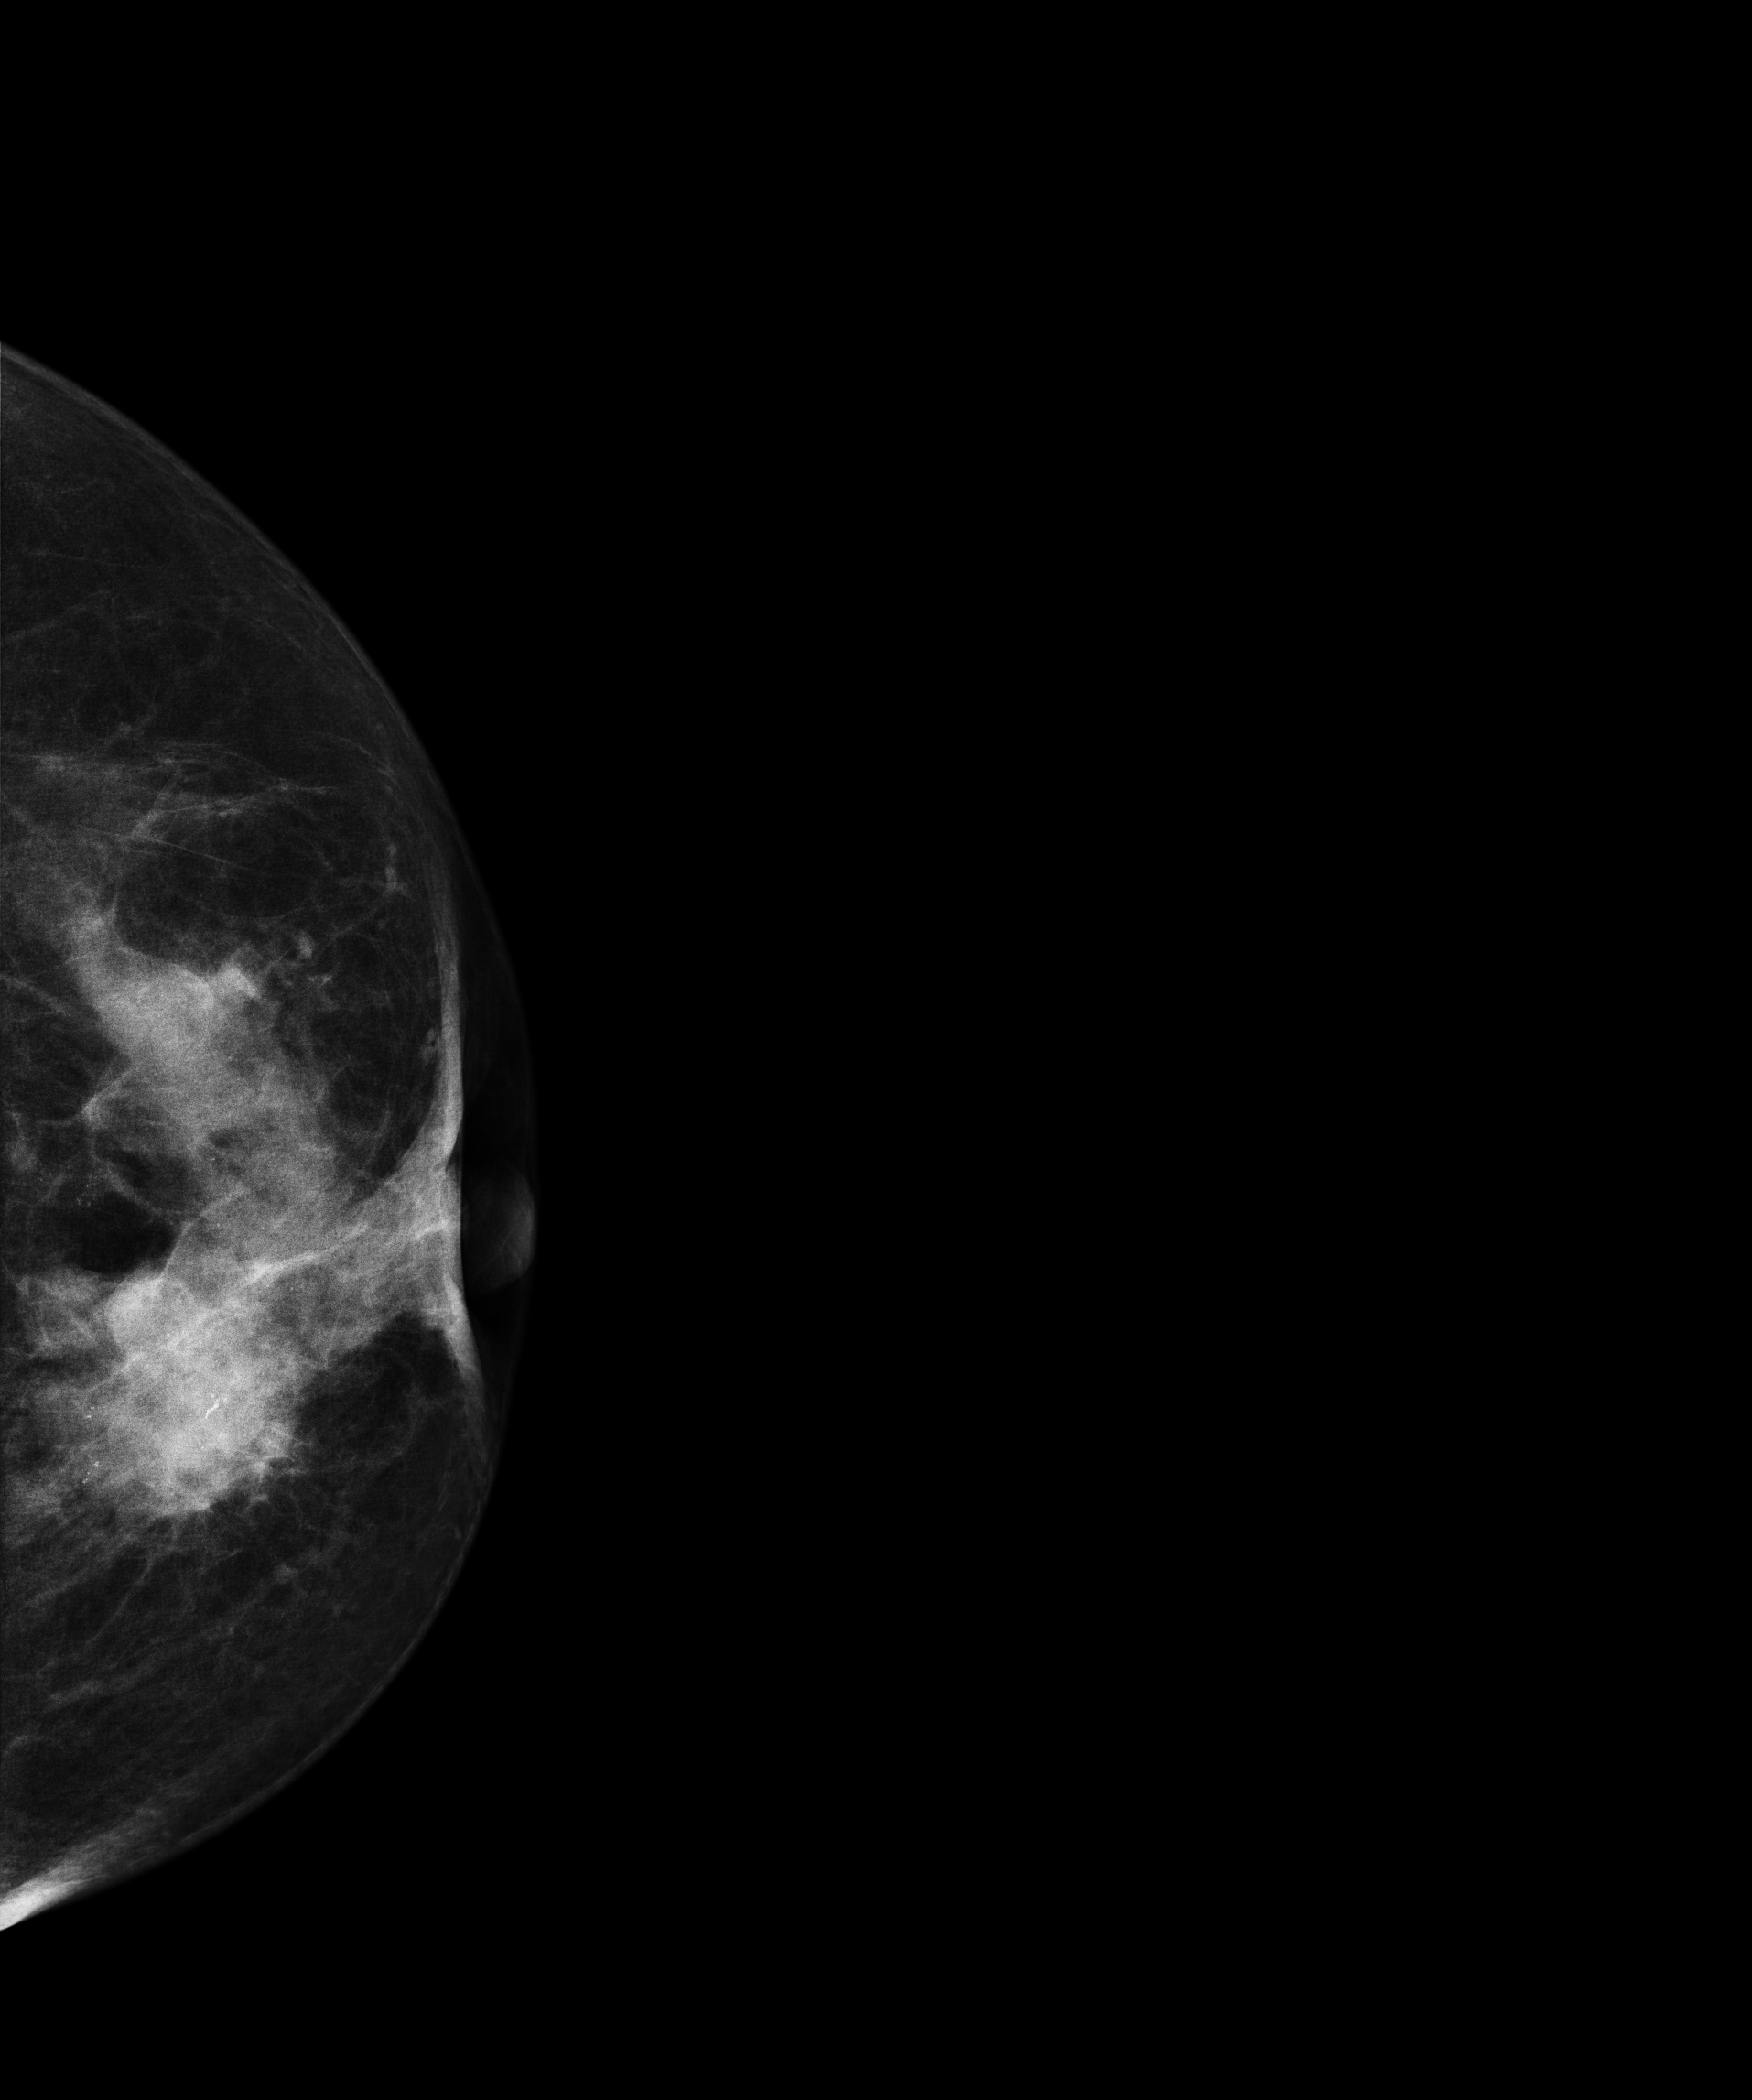
Left-breast mammogram, cranio-caudal. 57 y/o patient.
This breast has a mass and calcifications, pathology-confirmed malignant. Molecular subtype: luminal B.